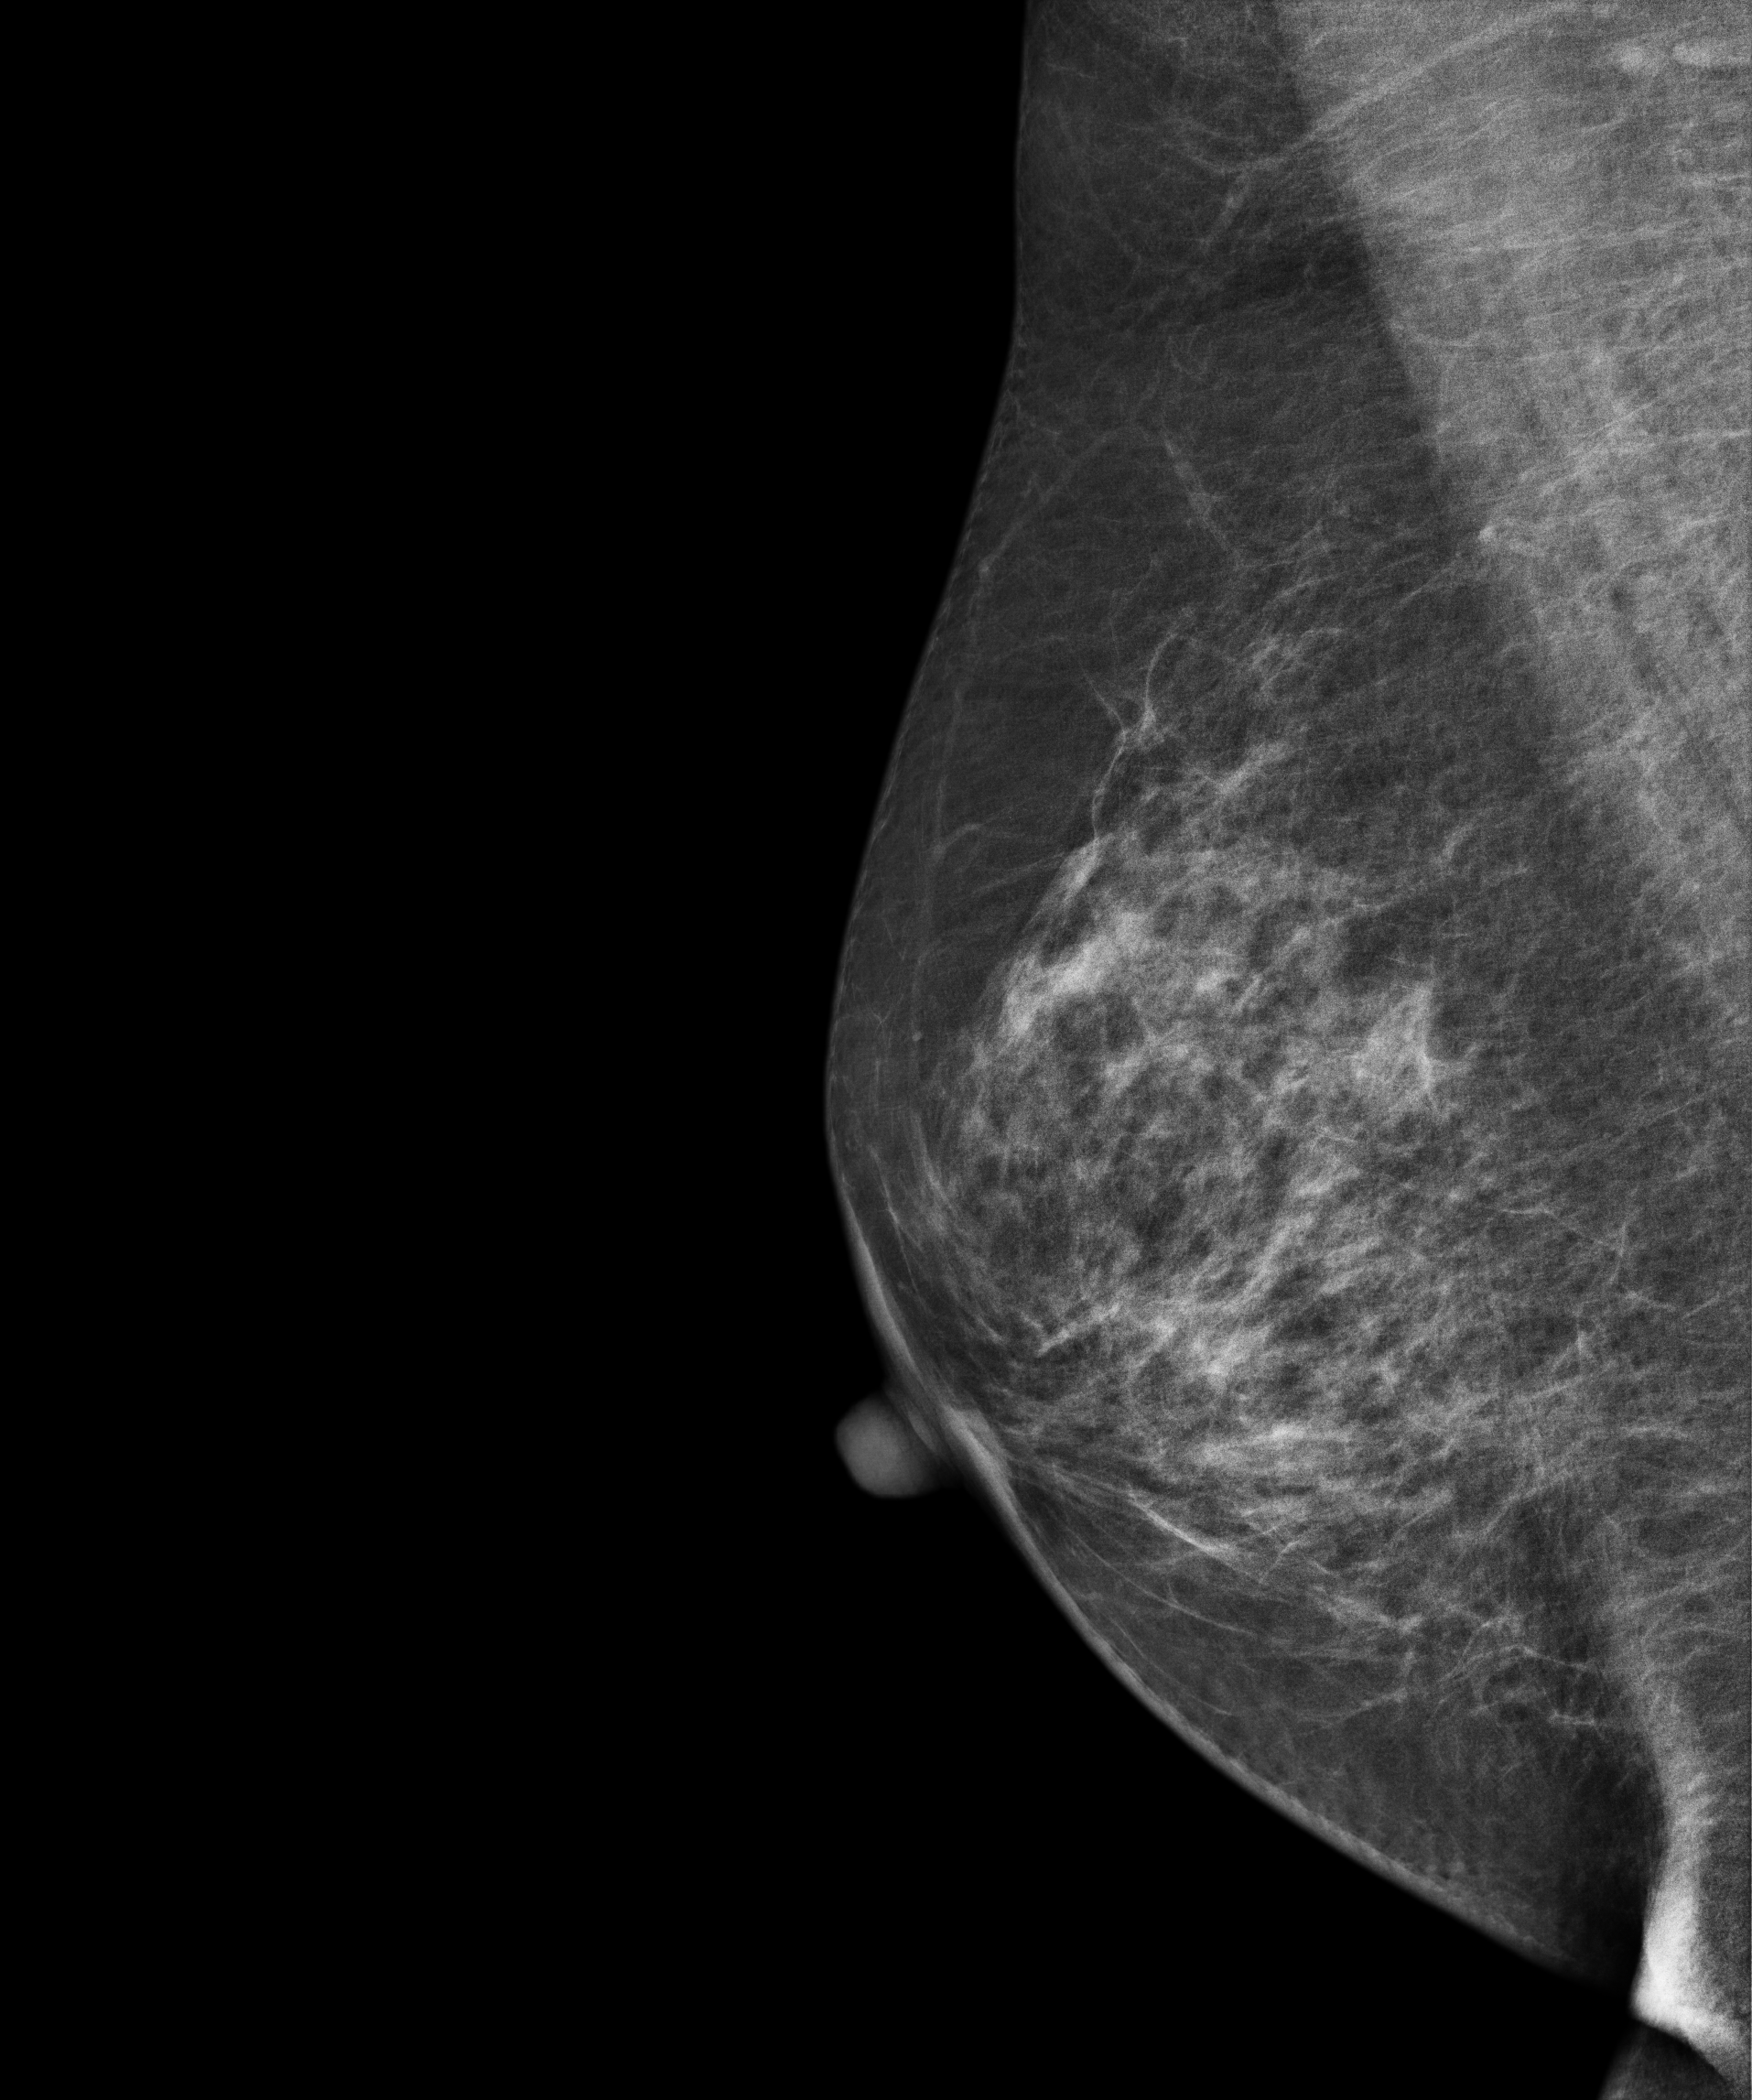
Medio-lateral oblique mammogram of the right breast. 51 y/o patient.
Contralateral breast — no documented abnormality on this side.